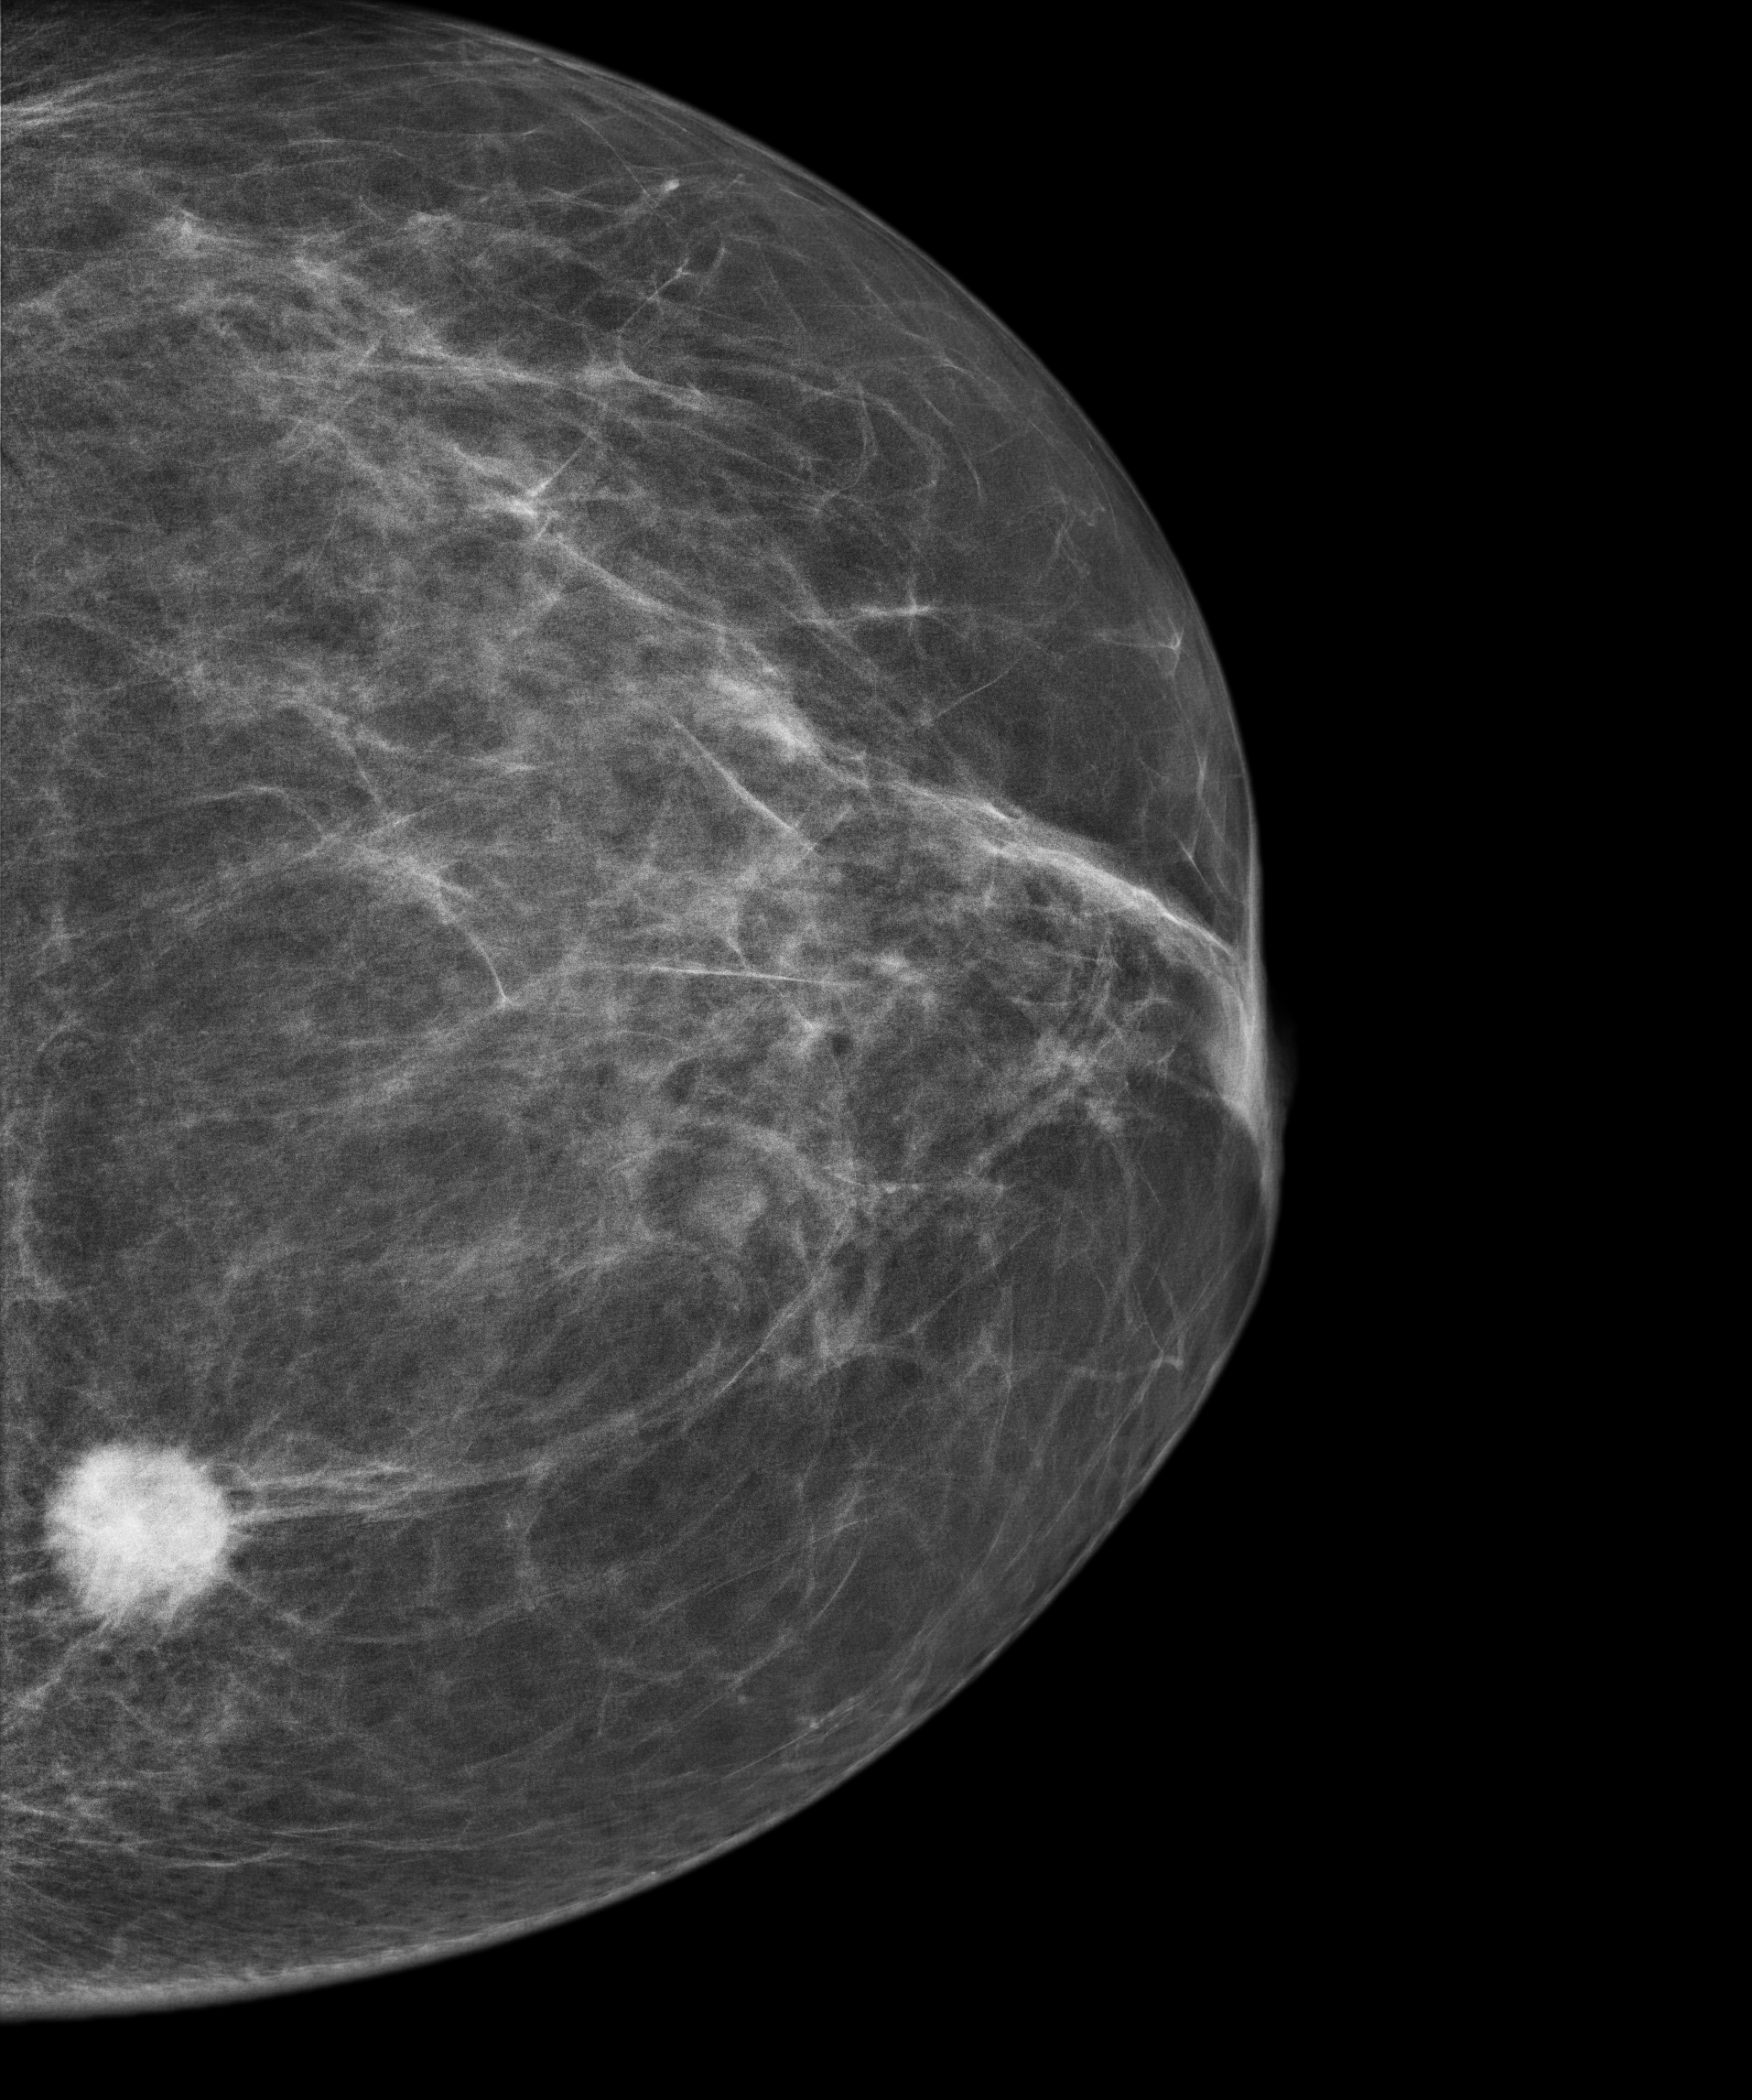
Mammogram — left CC. Patient age 58.
This breast has a mass, histologically confirmed malignant. Molecular subtype: luminal A.